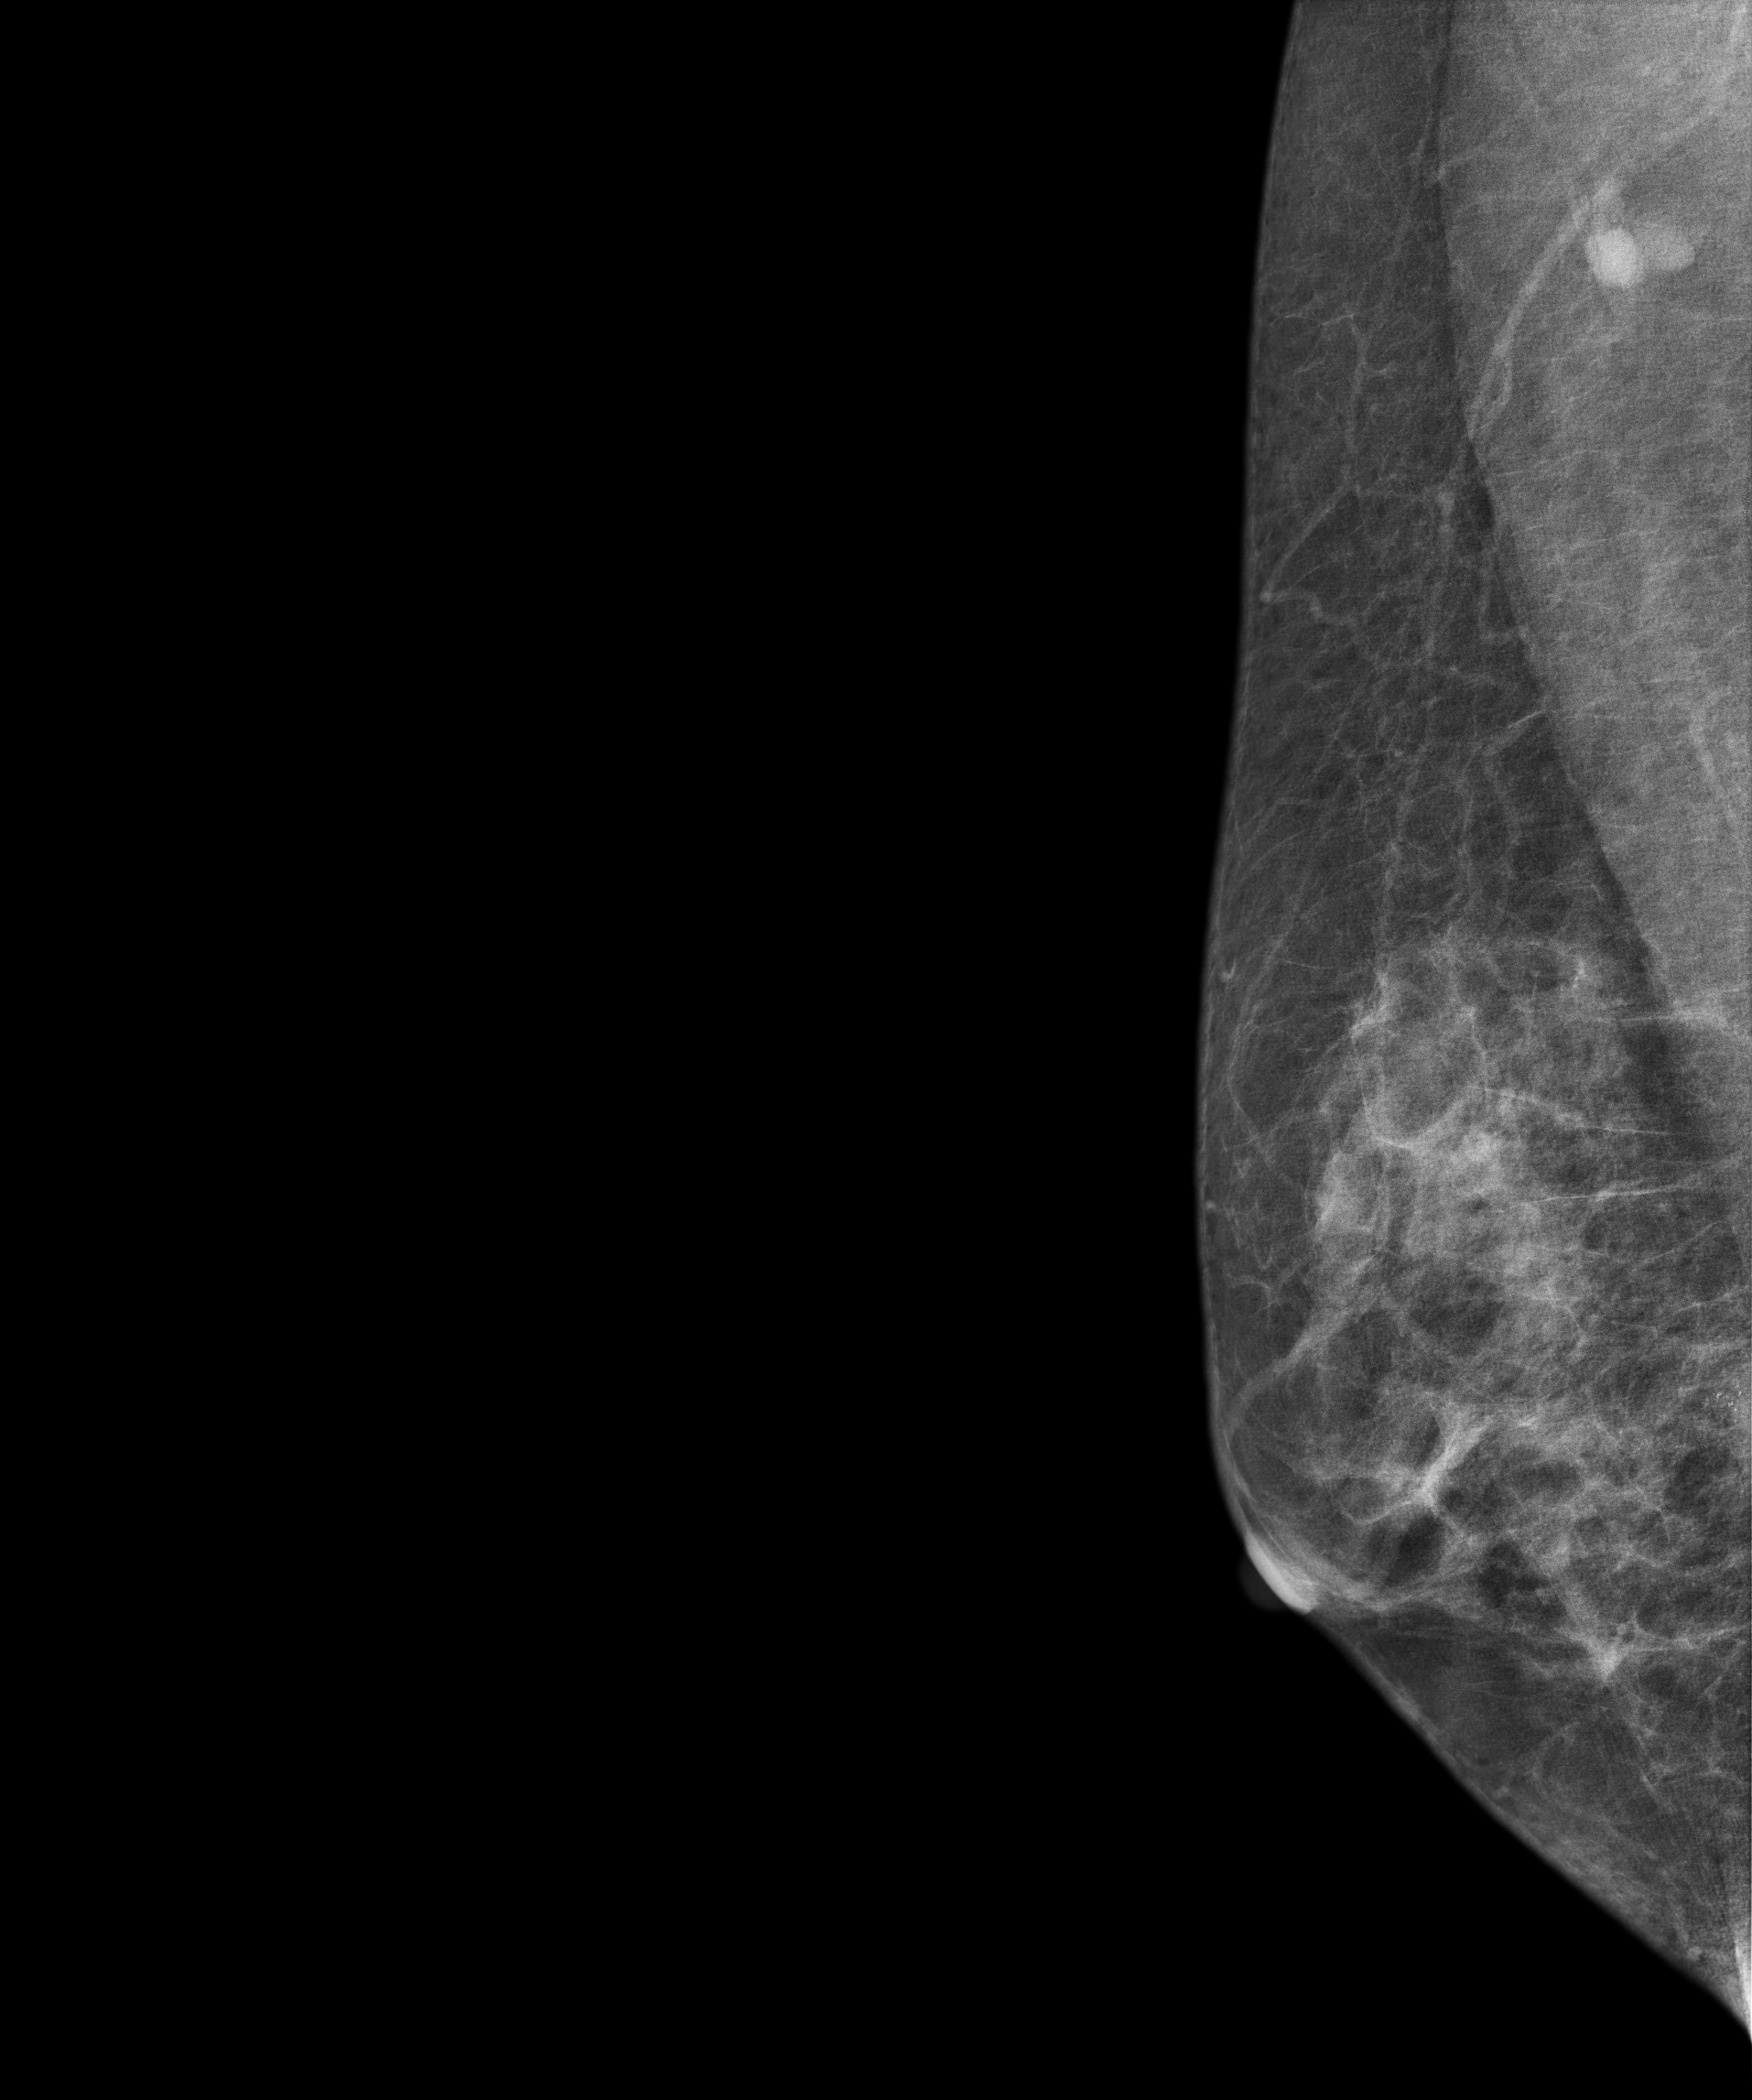
Mammogram, right breast, MLO view. Patient age 50.
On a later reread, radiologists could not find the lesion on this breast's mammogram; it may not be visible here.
This breast has a mass, histologically confirmed malignant.